Mammogram — right cranio-caudal. Patient age 40.
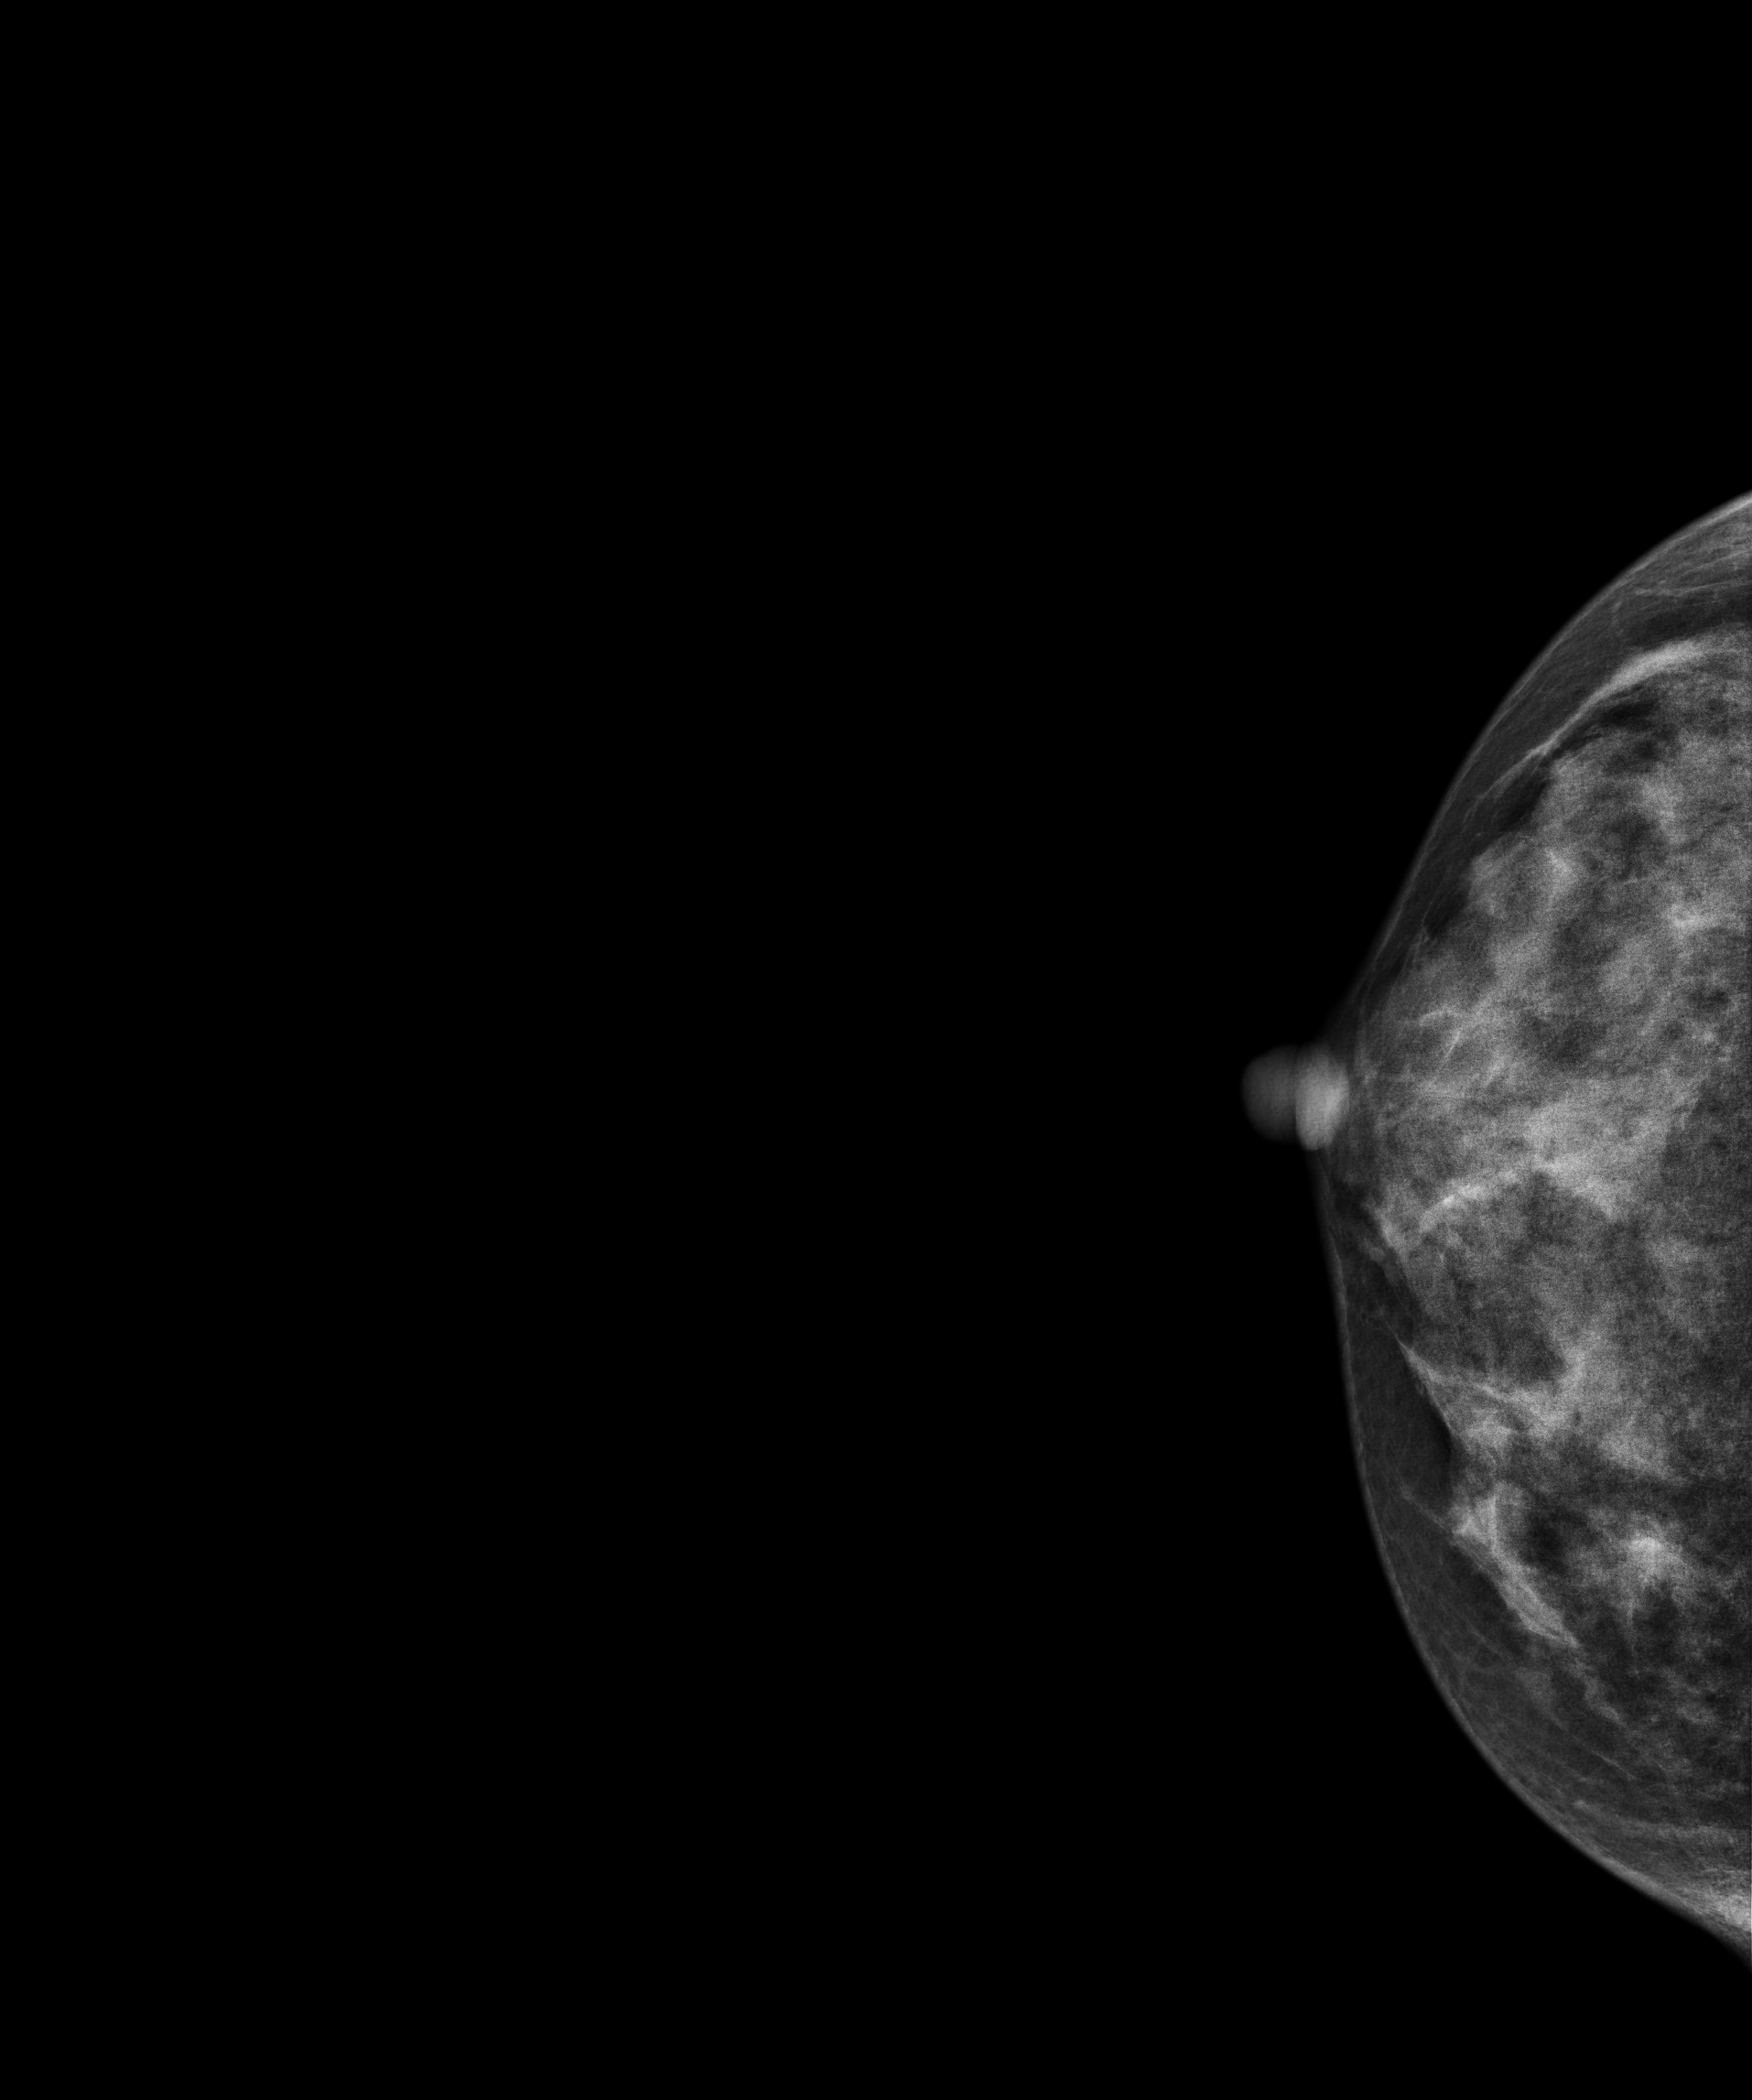
Contralateral breast — no documented abnormality on this side.